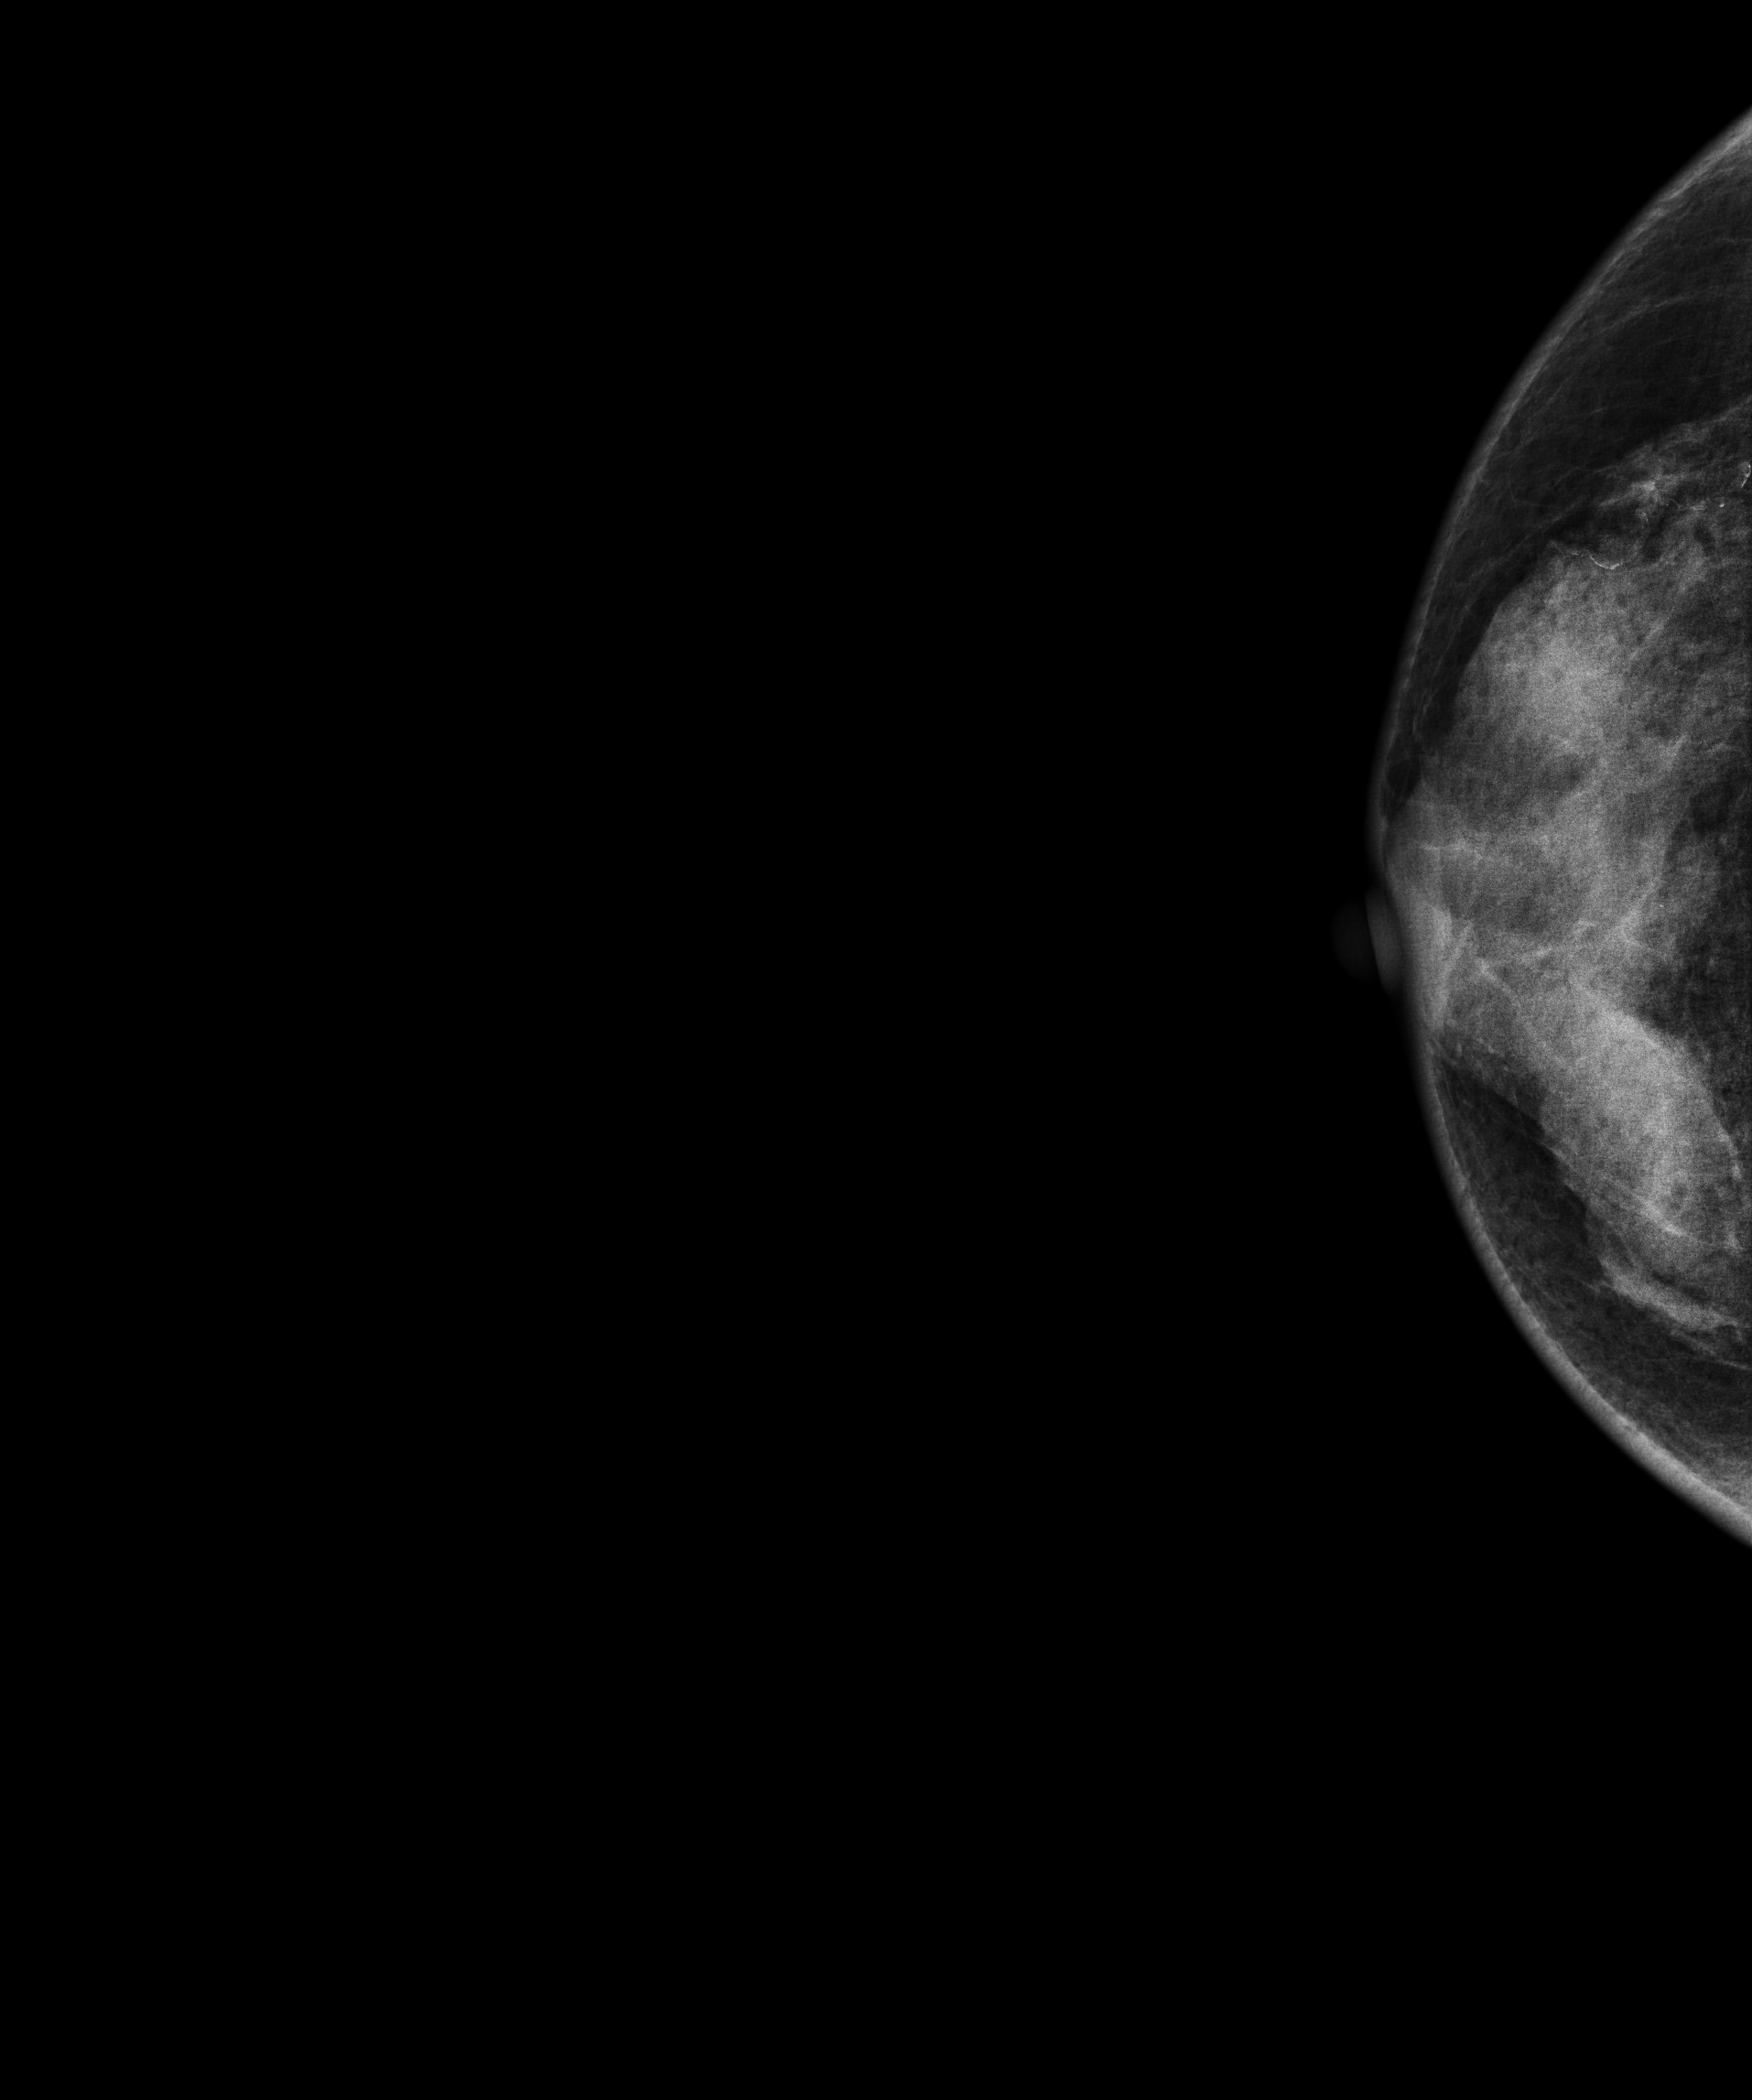
Right-breast mammogram, CC. 63 y/o patient.
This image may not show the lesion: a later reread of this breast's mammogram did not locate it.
This breast has a mass, biopsy-proven benign.